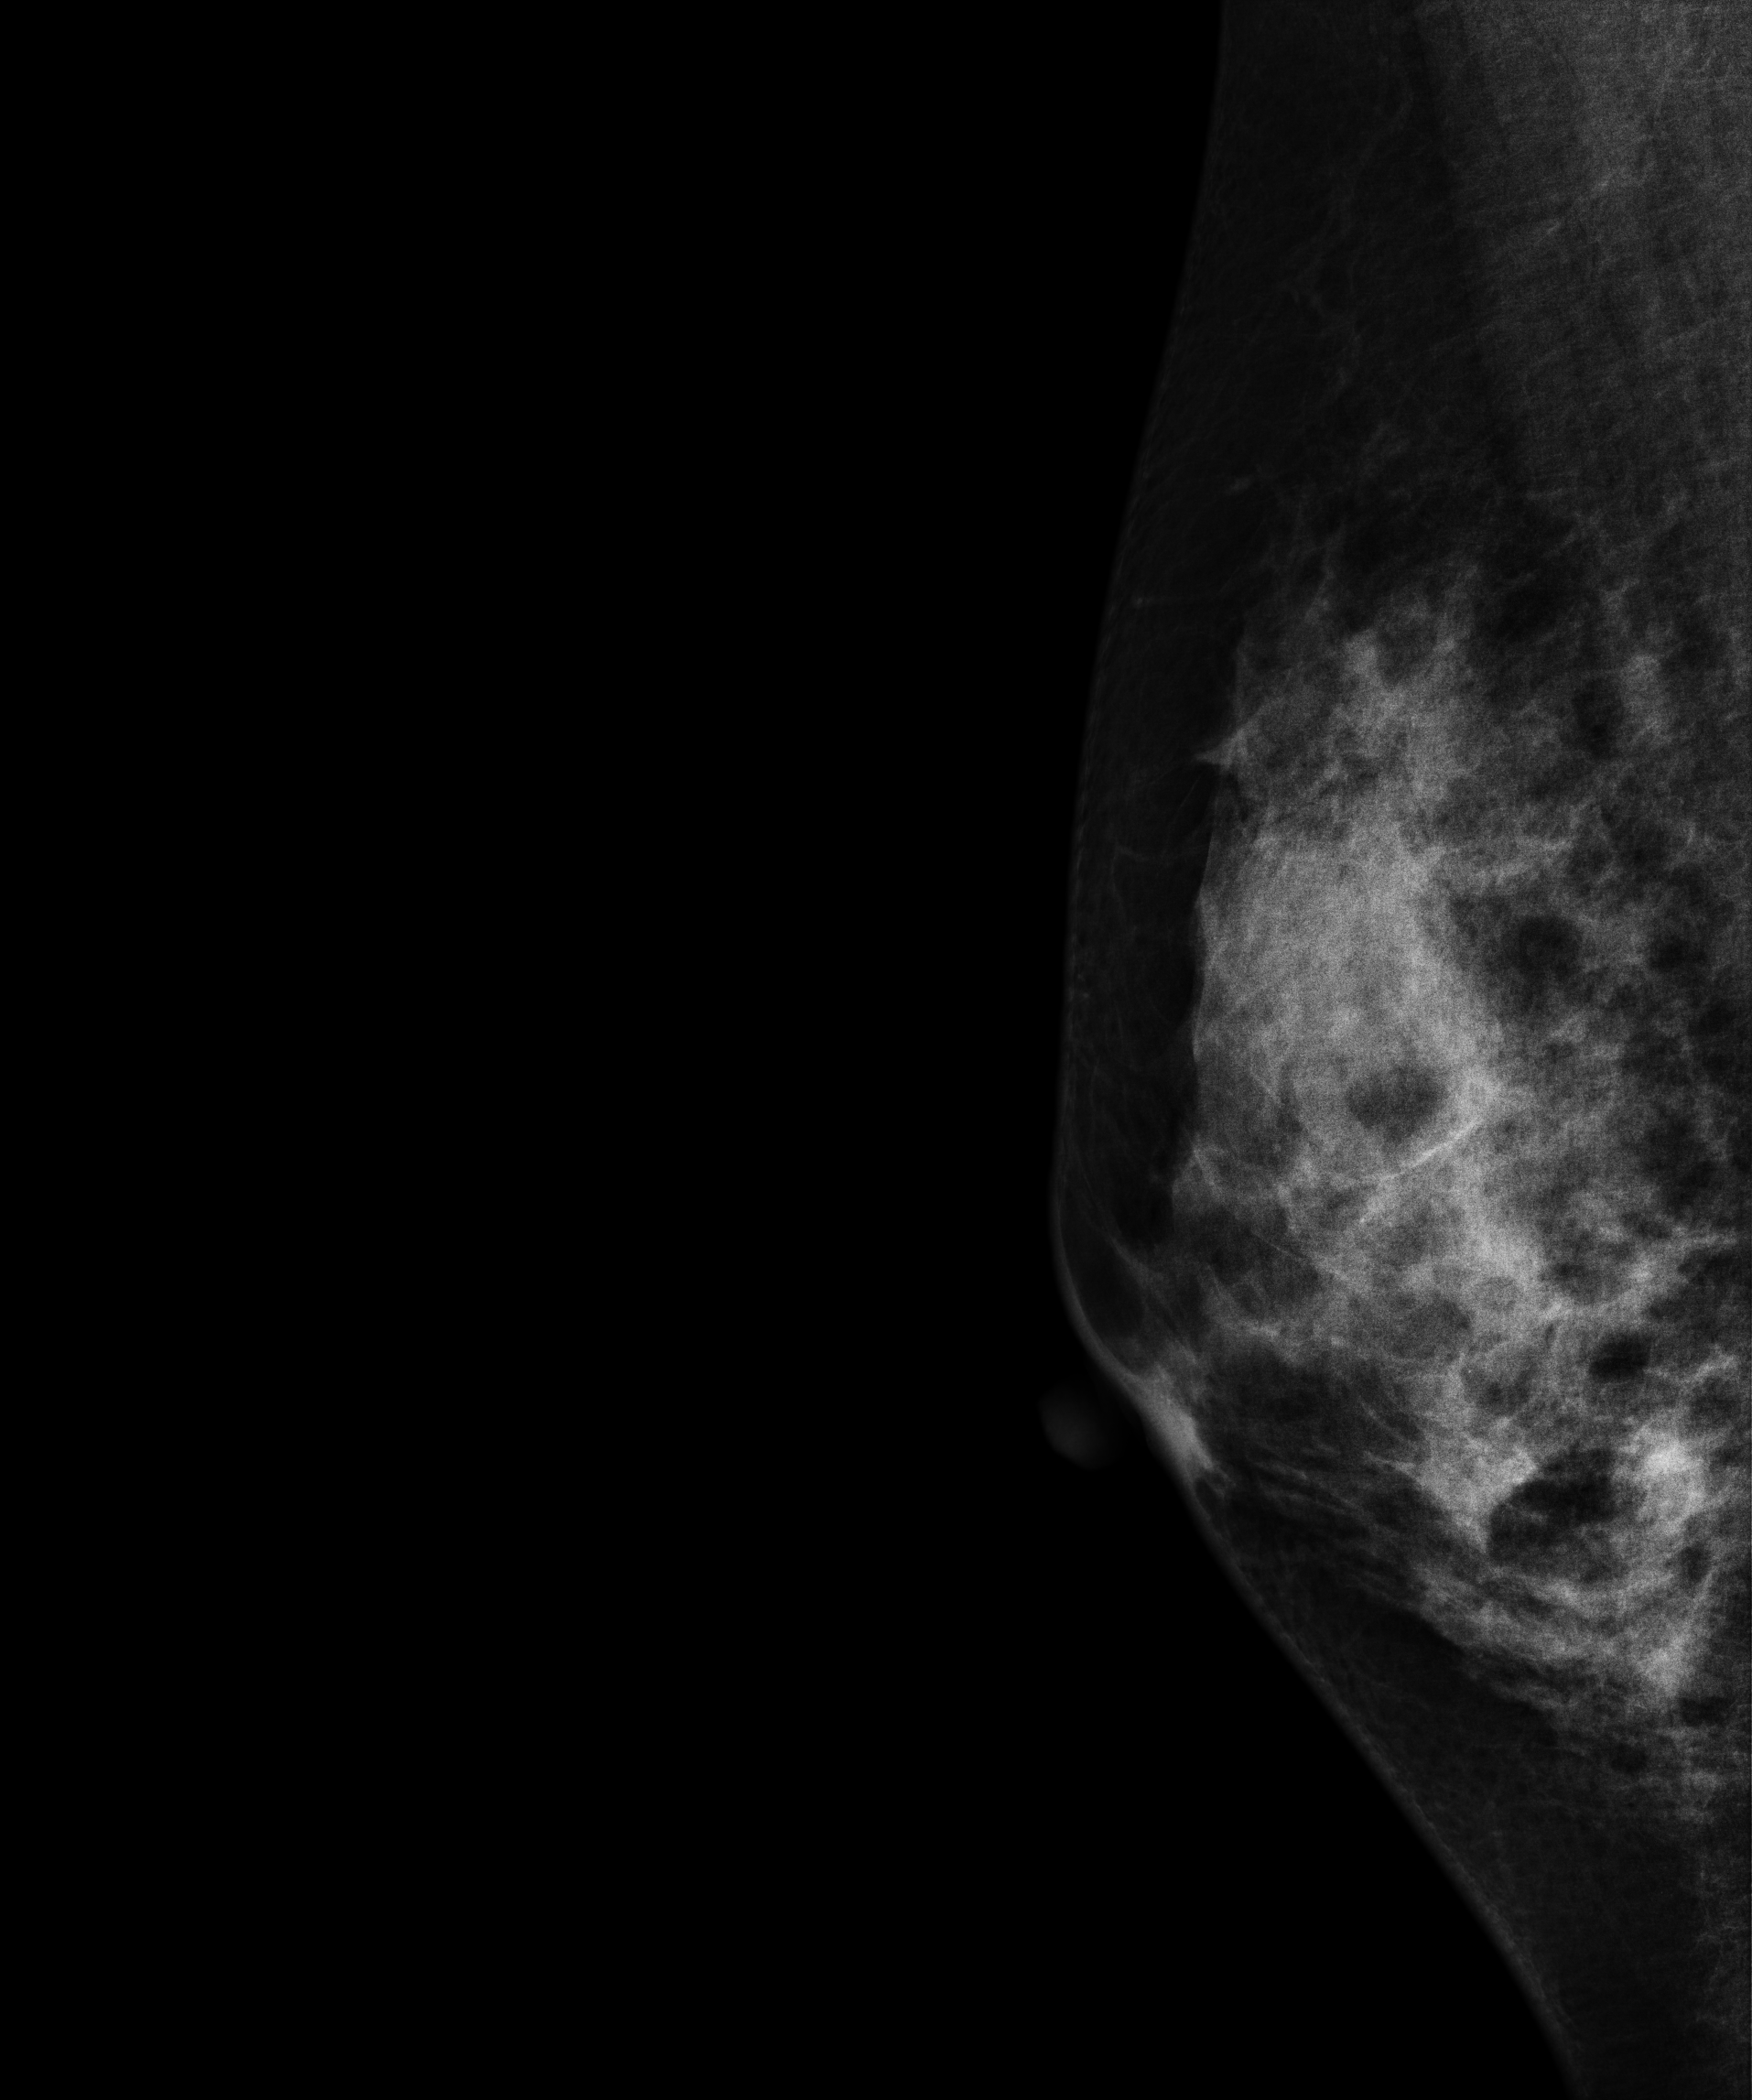
Mammogram, right breast, MLO view. Patient age 35.
This breast has a mass, biopsy-confirmed malignant.